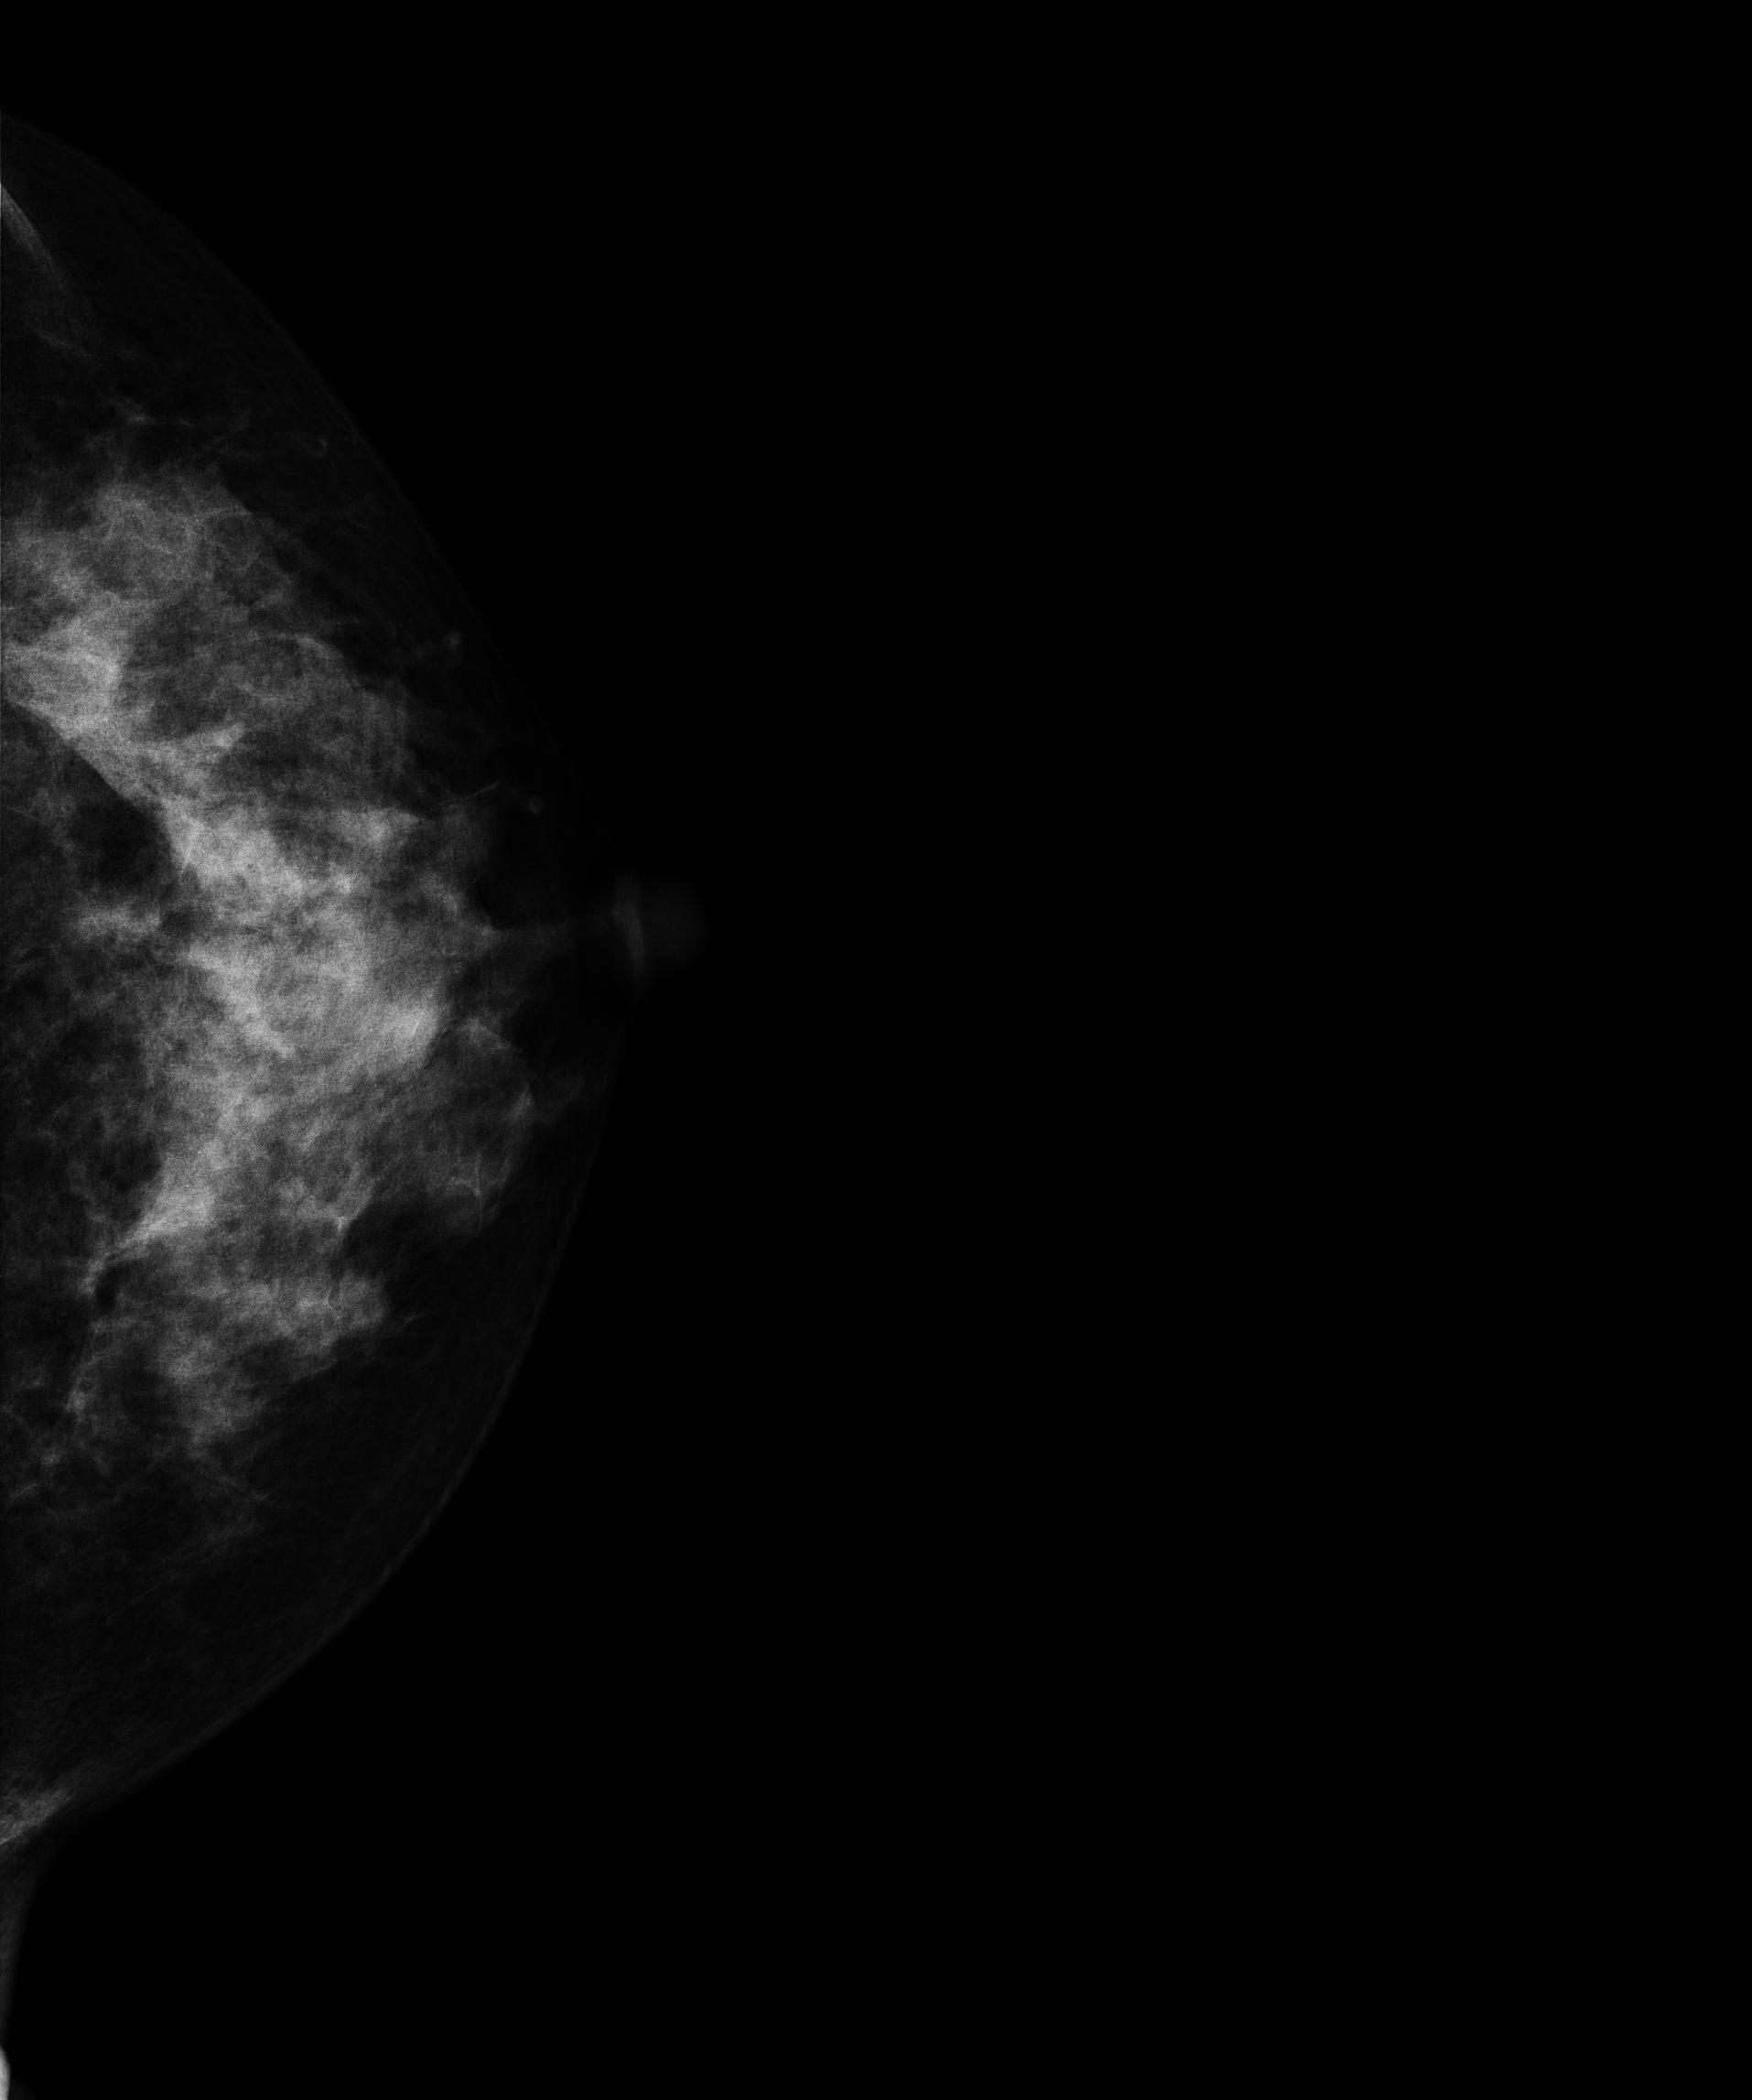
Cranio-caudal mammogram of the left breast. 43 y/o patient.
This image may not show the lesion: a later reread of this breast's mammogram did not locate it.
This breast has a mass, biopsy-proven benign.